Mammogram, right breast, CC view. 43-year-old patient.
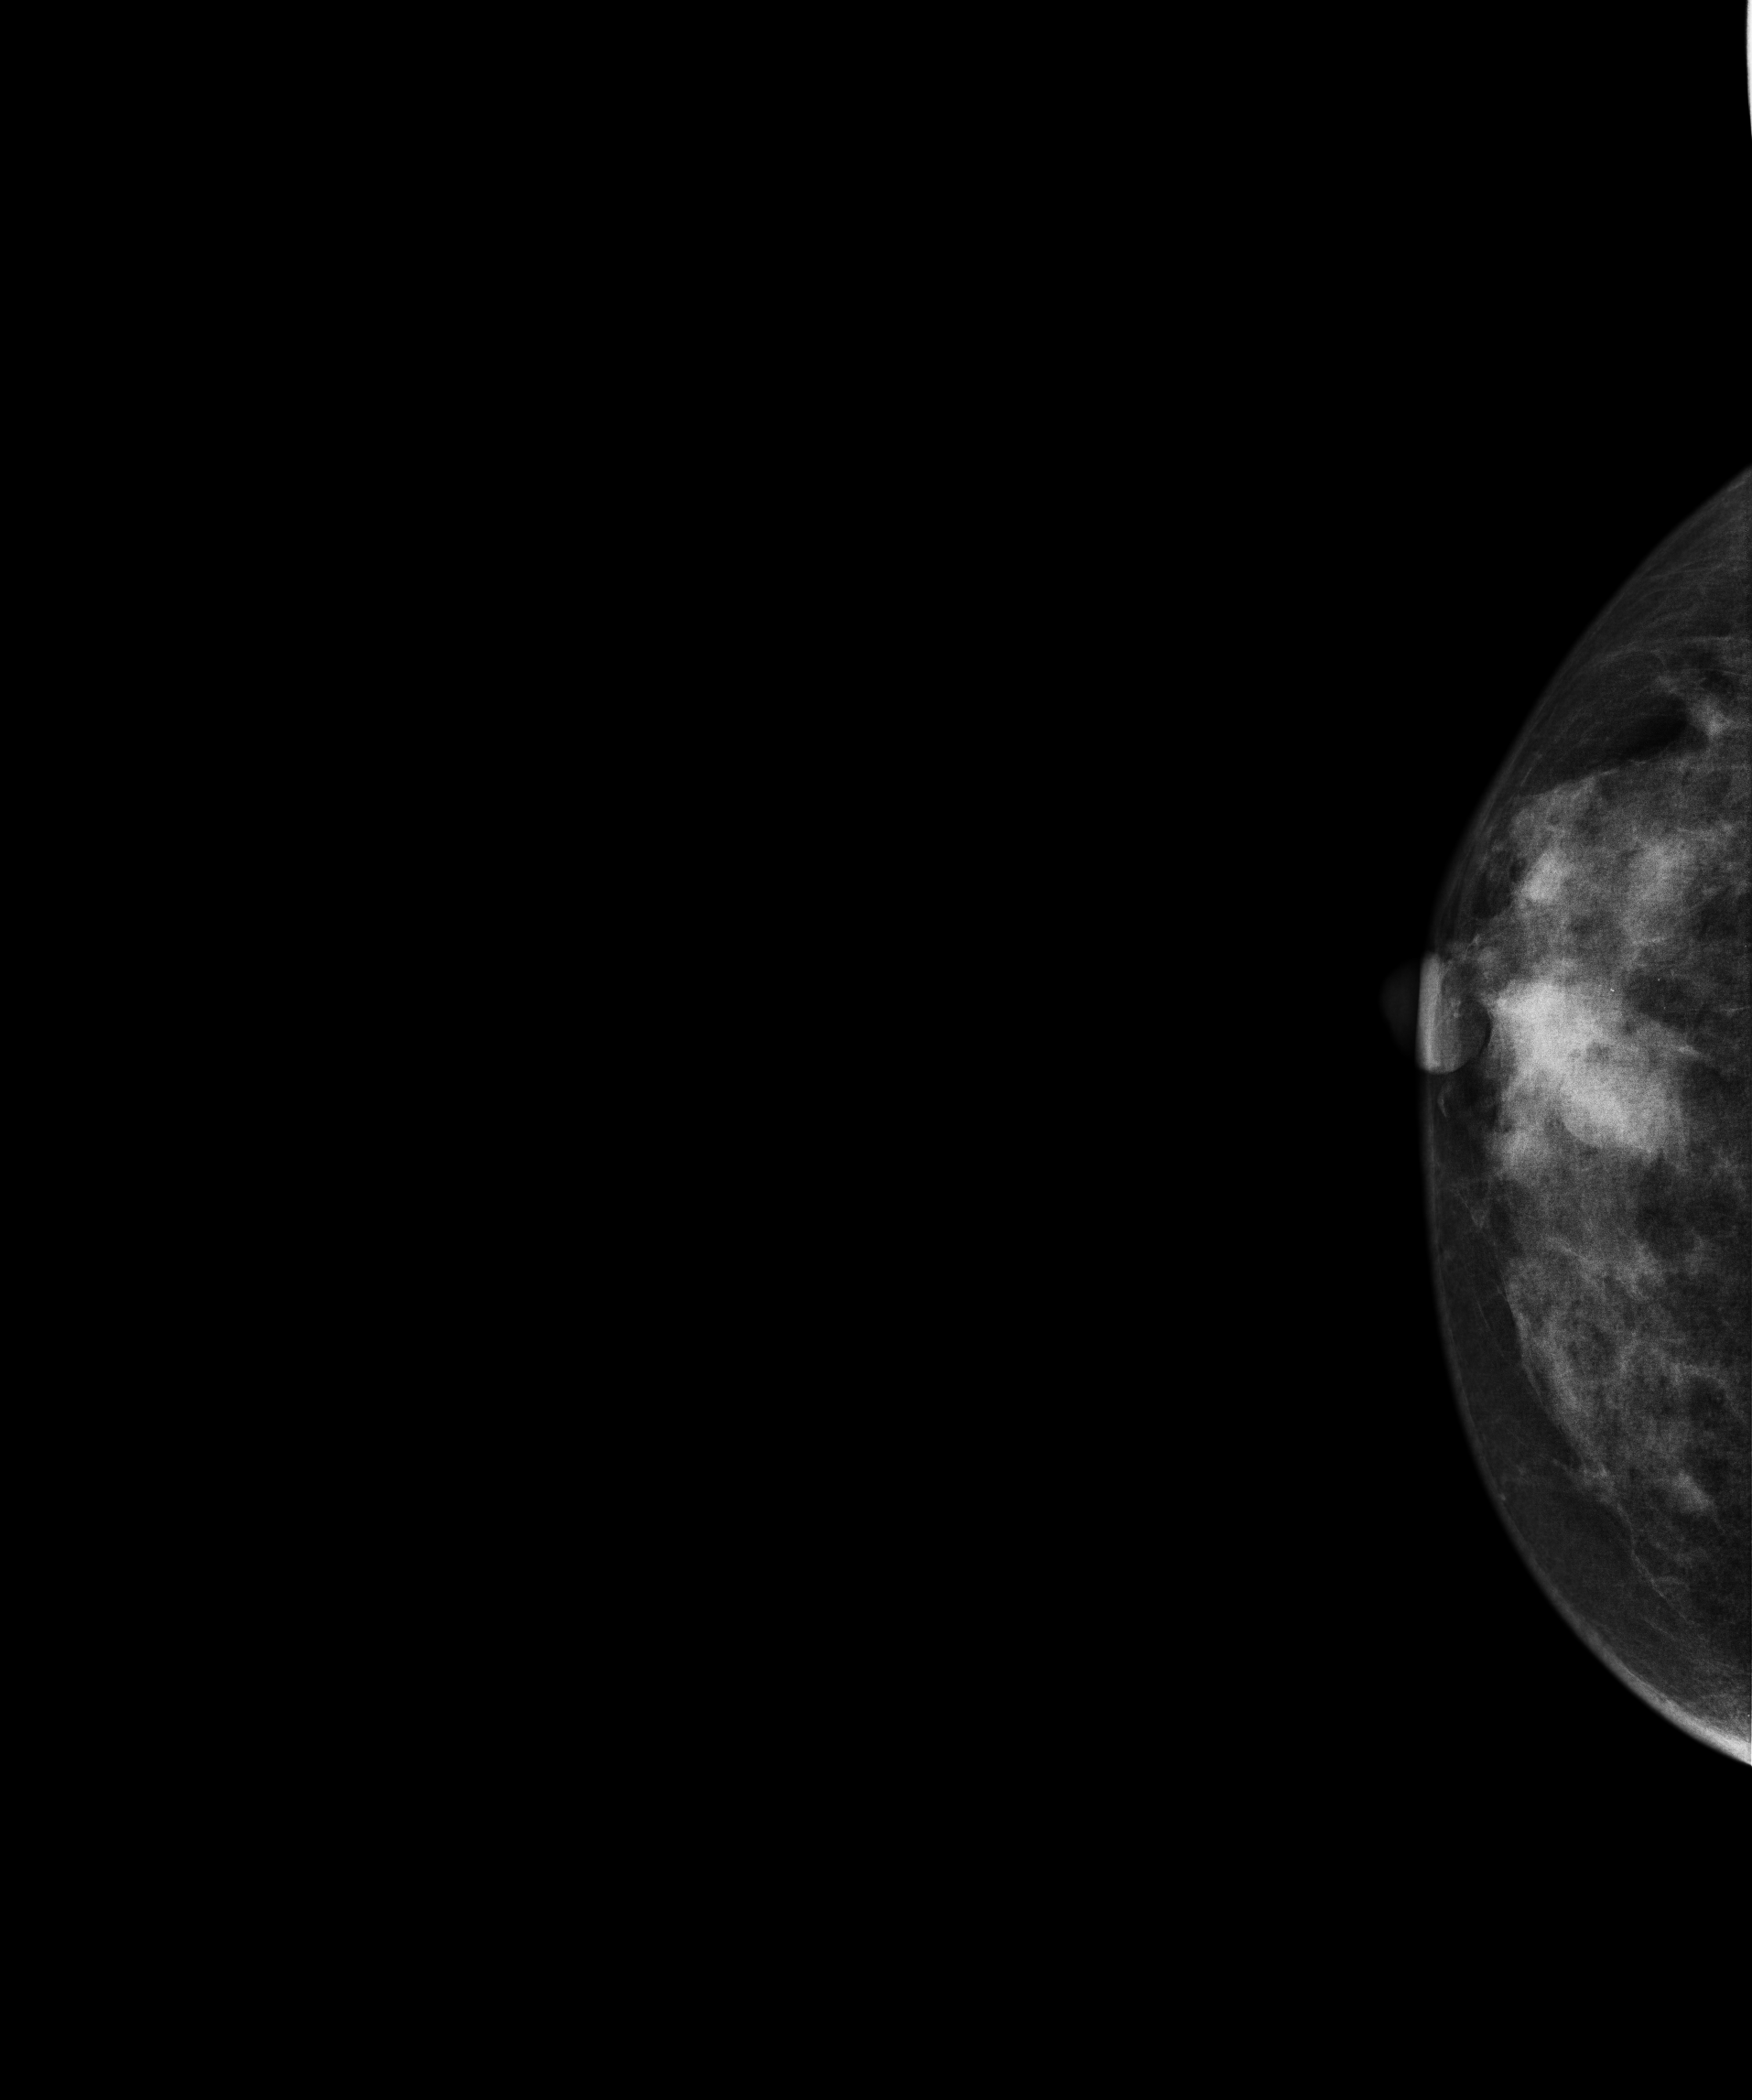
This breast has a mass, biopsy-proven benign.